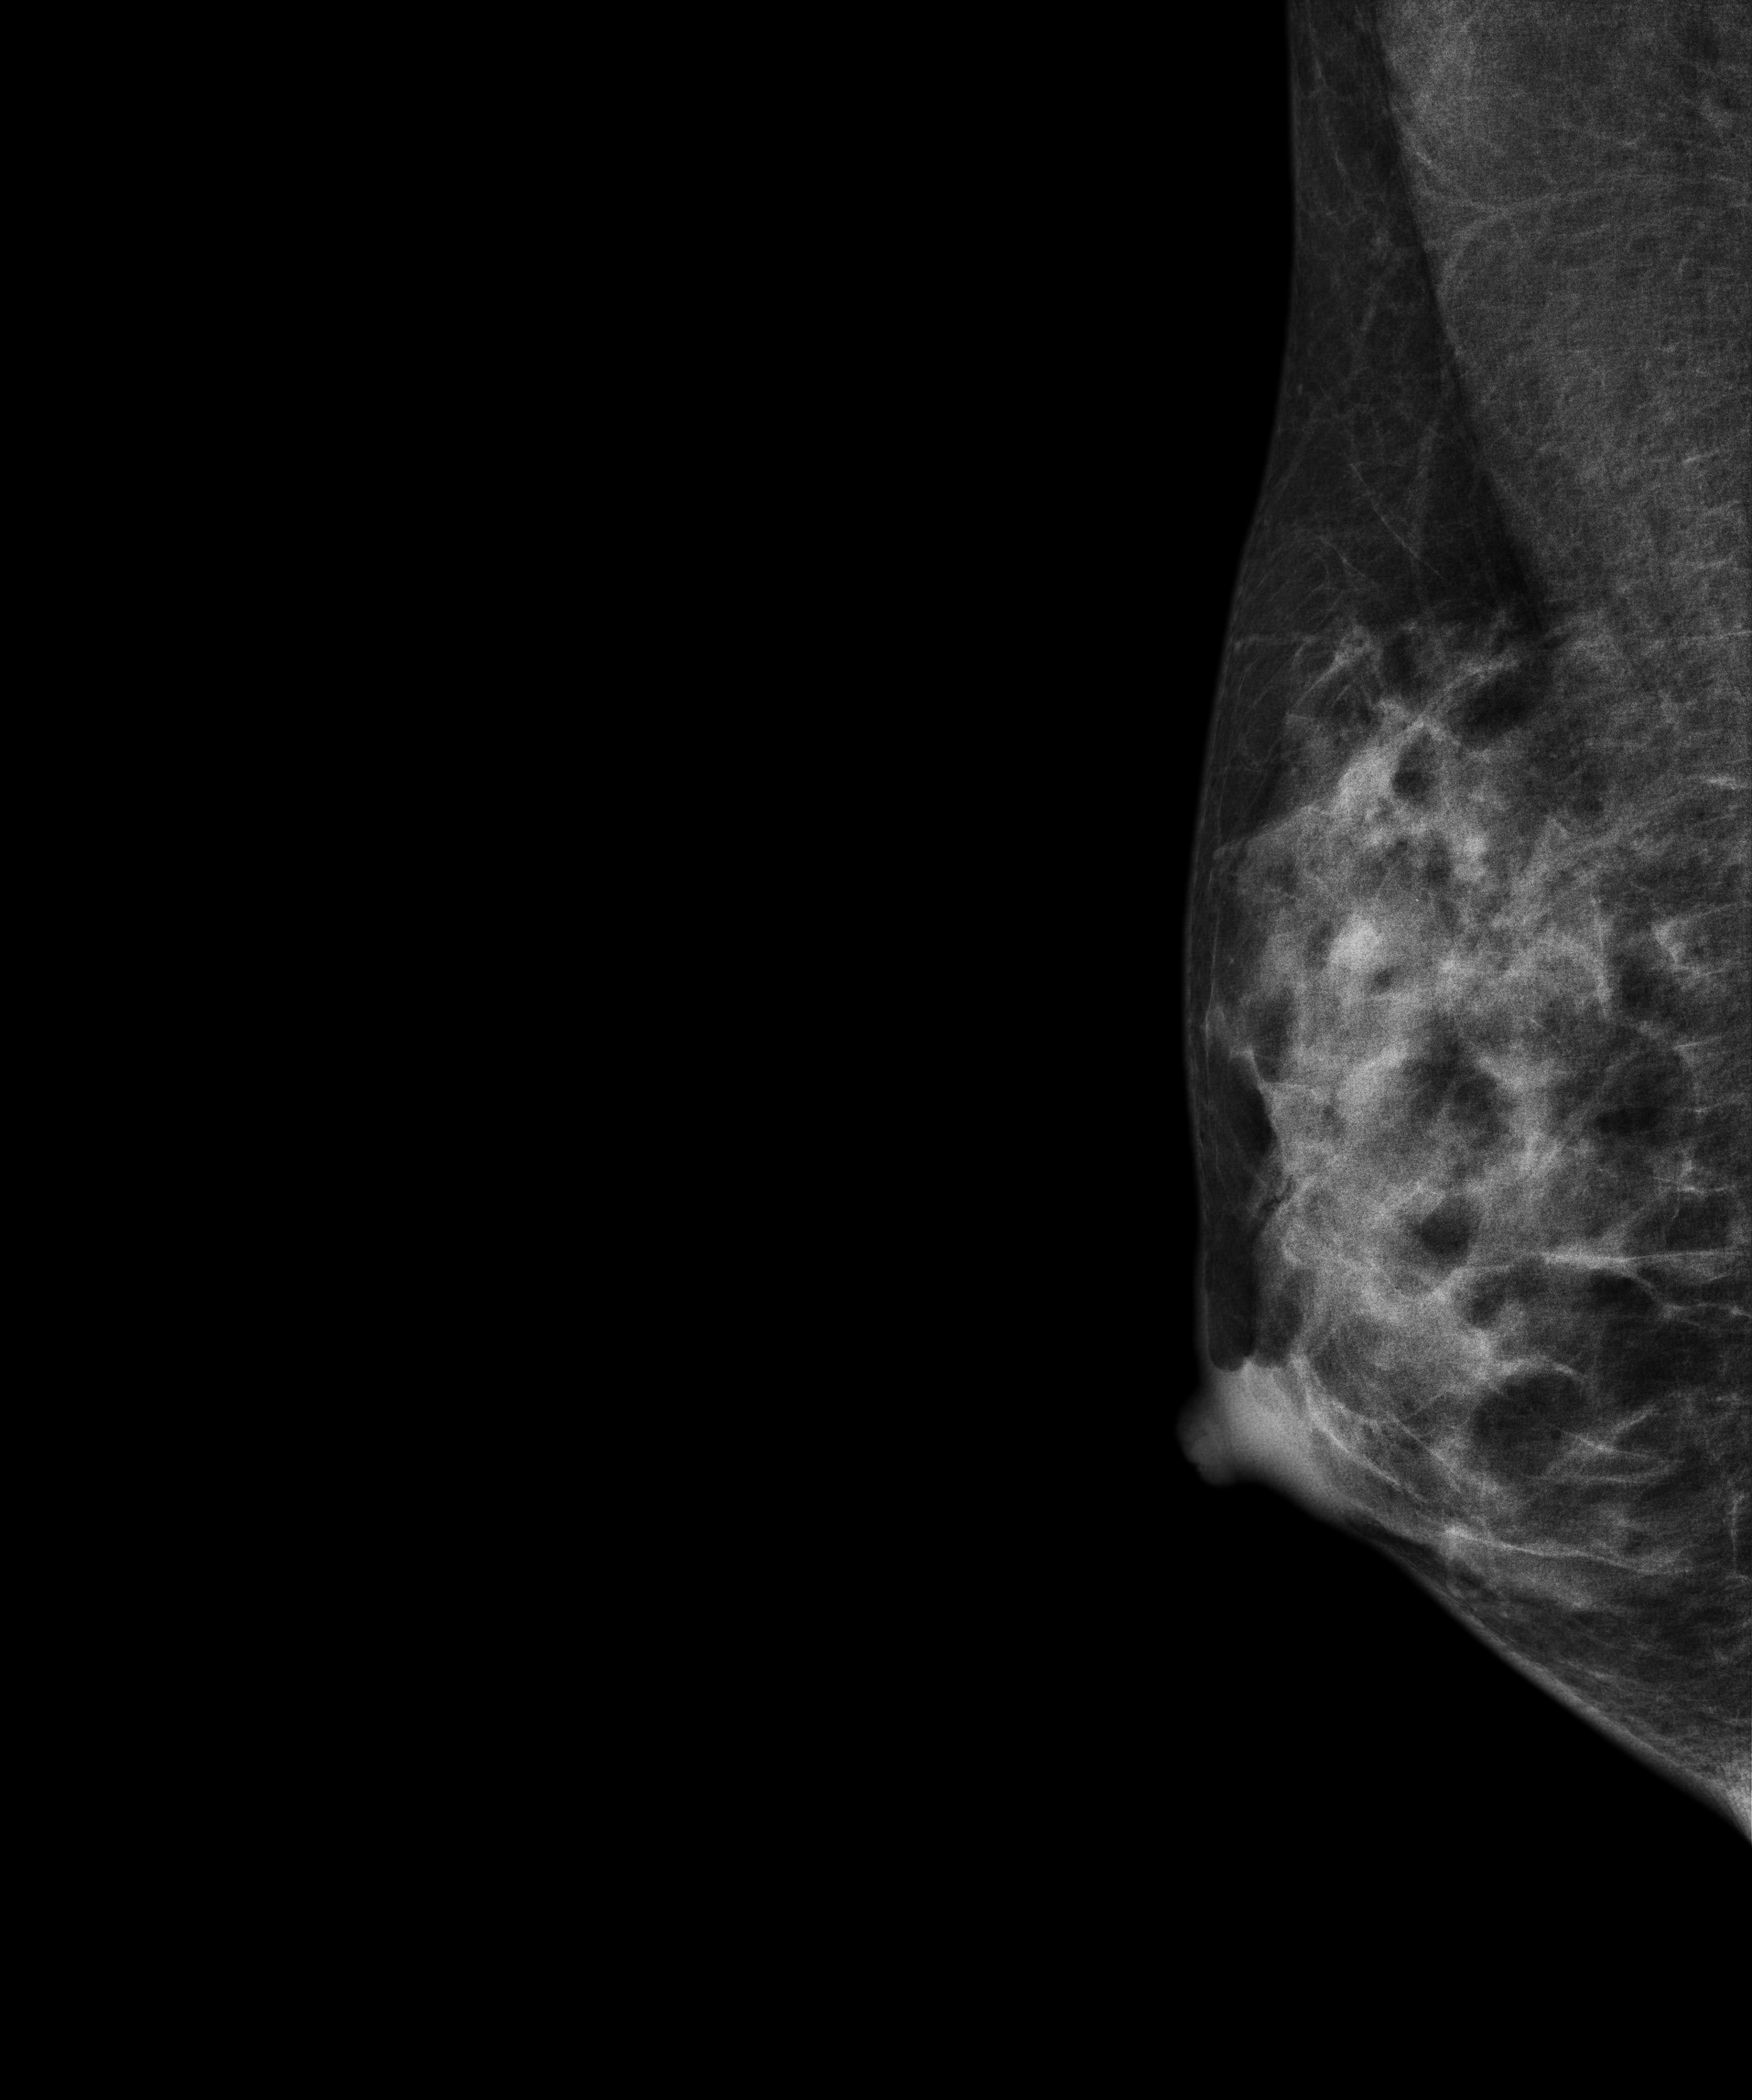
Right-breast mammogram, medio-lateral oblique. 24-year-old patient.
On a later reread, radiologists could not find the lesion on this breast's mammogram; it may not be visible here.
This breast has a mass, biopsy-proven benign.